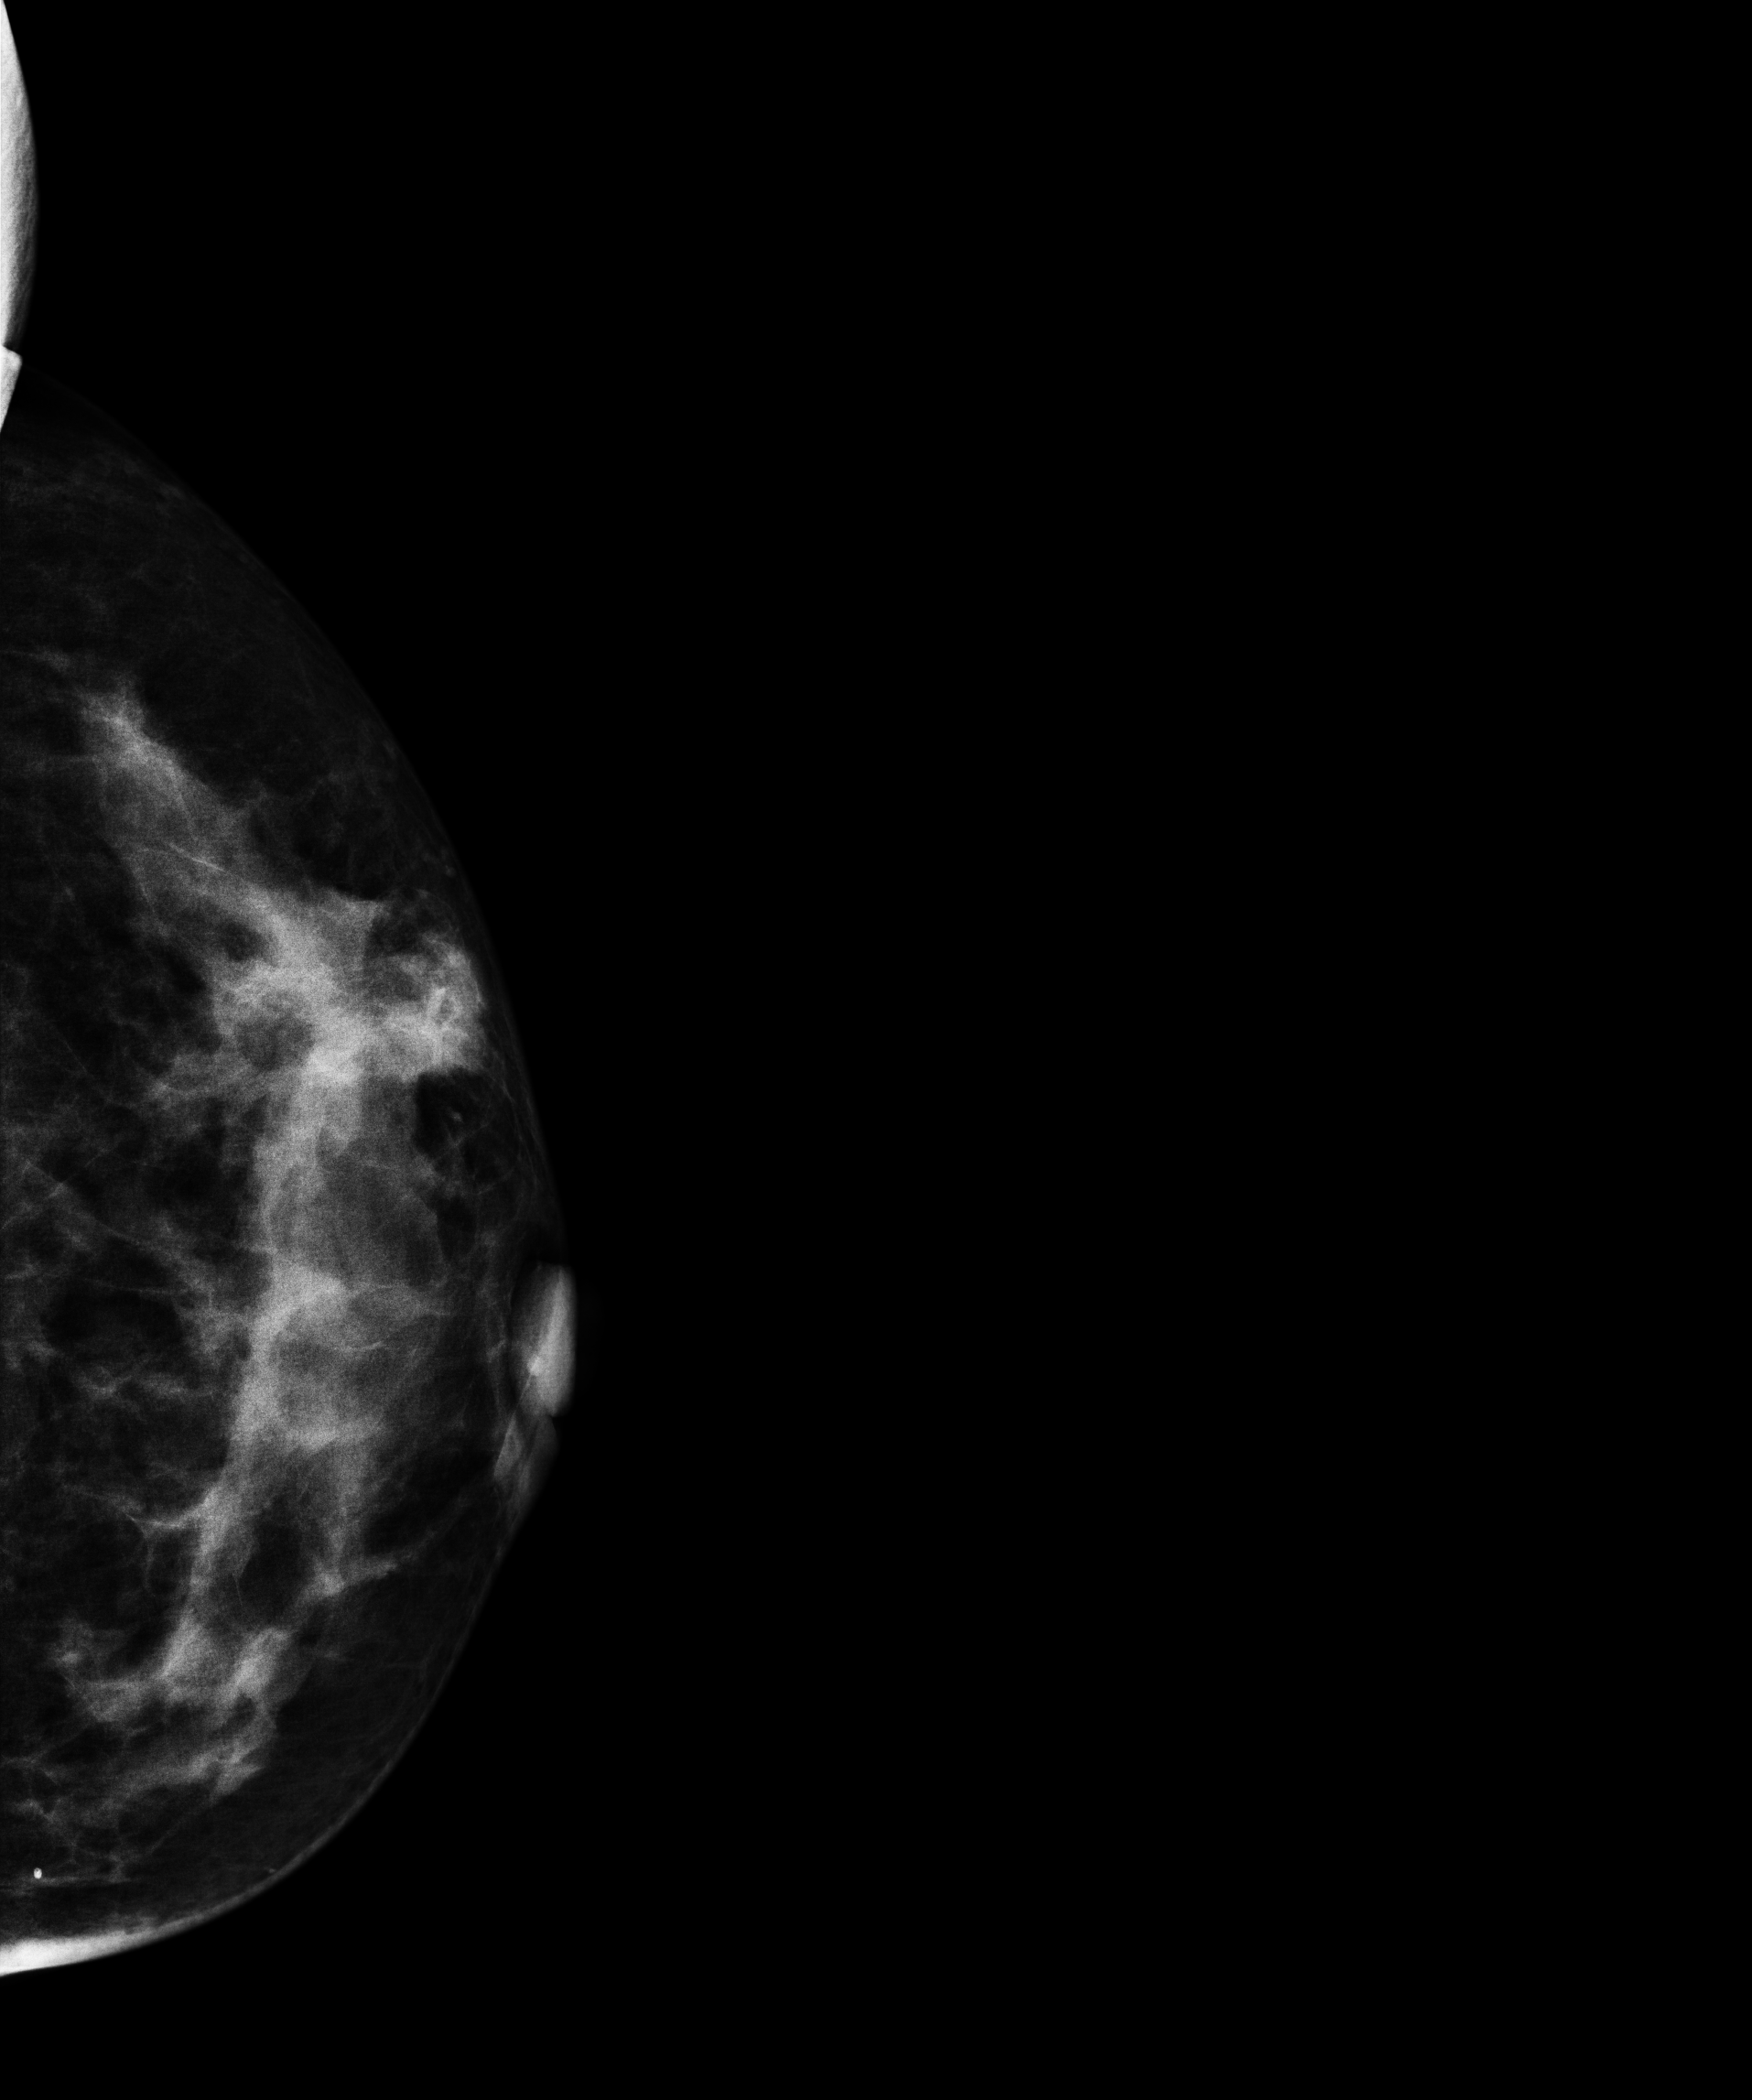
Cranio-caudal mammogram of the left breast. Patient age 52.
This breast has a mass, biopsy-proven malignant. Molecular subtype: luminal B.